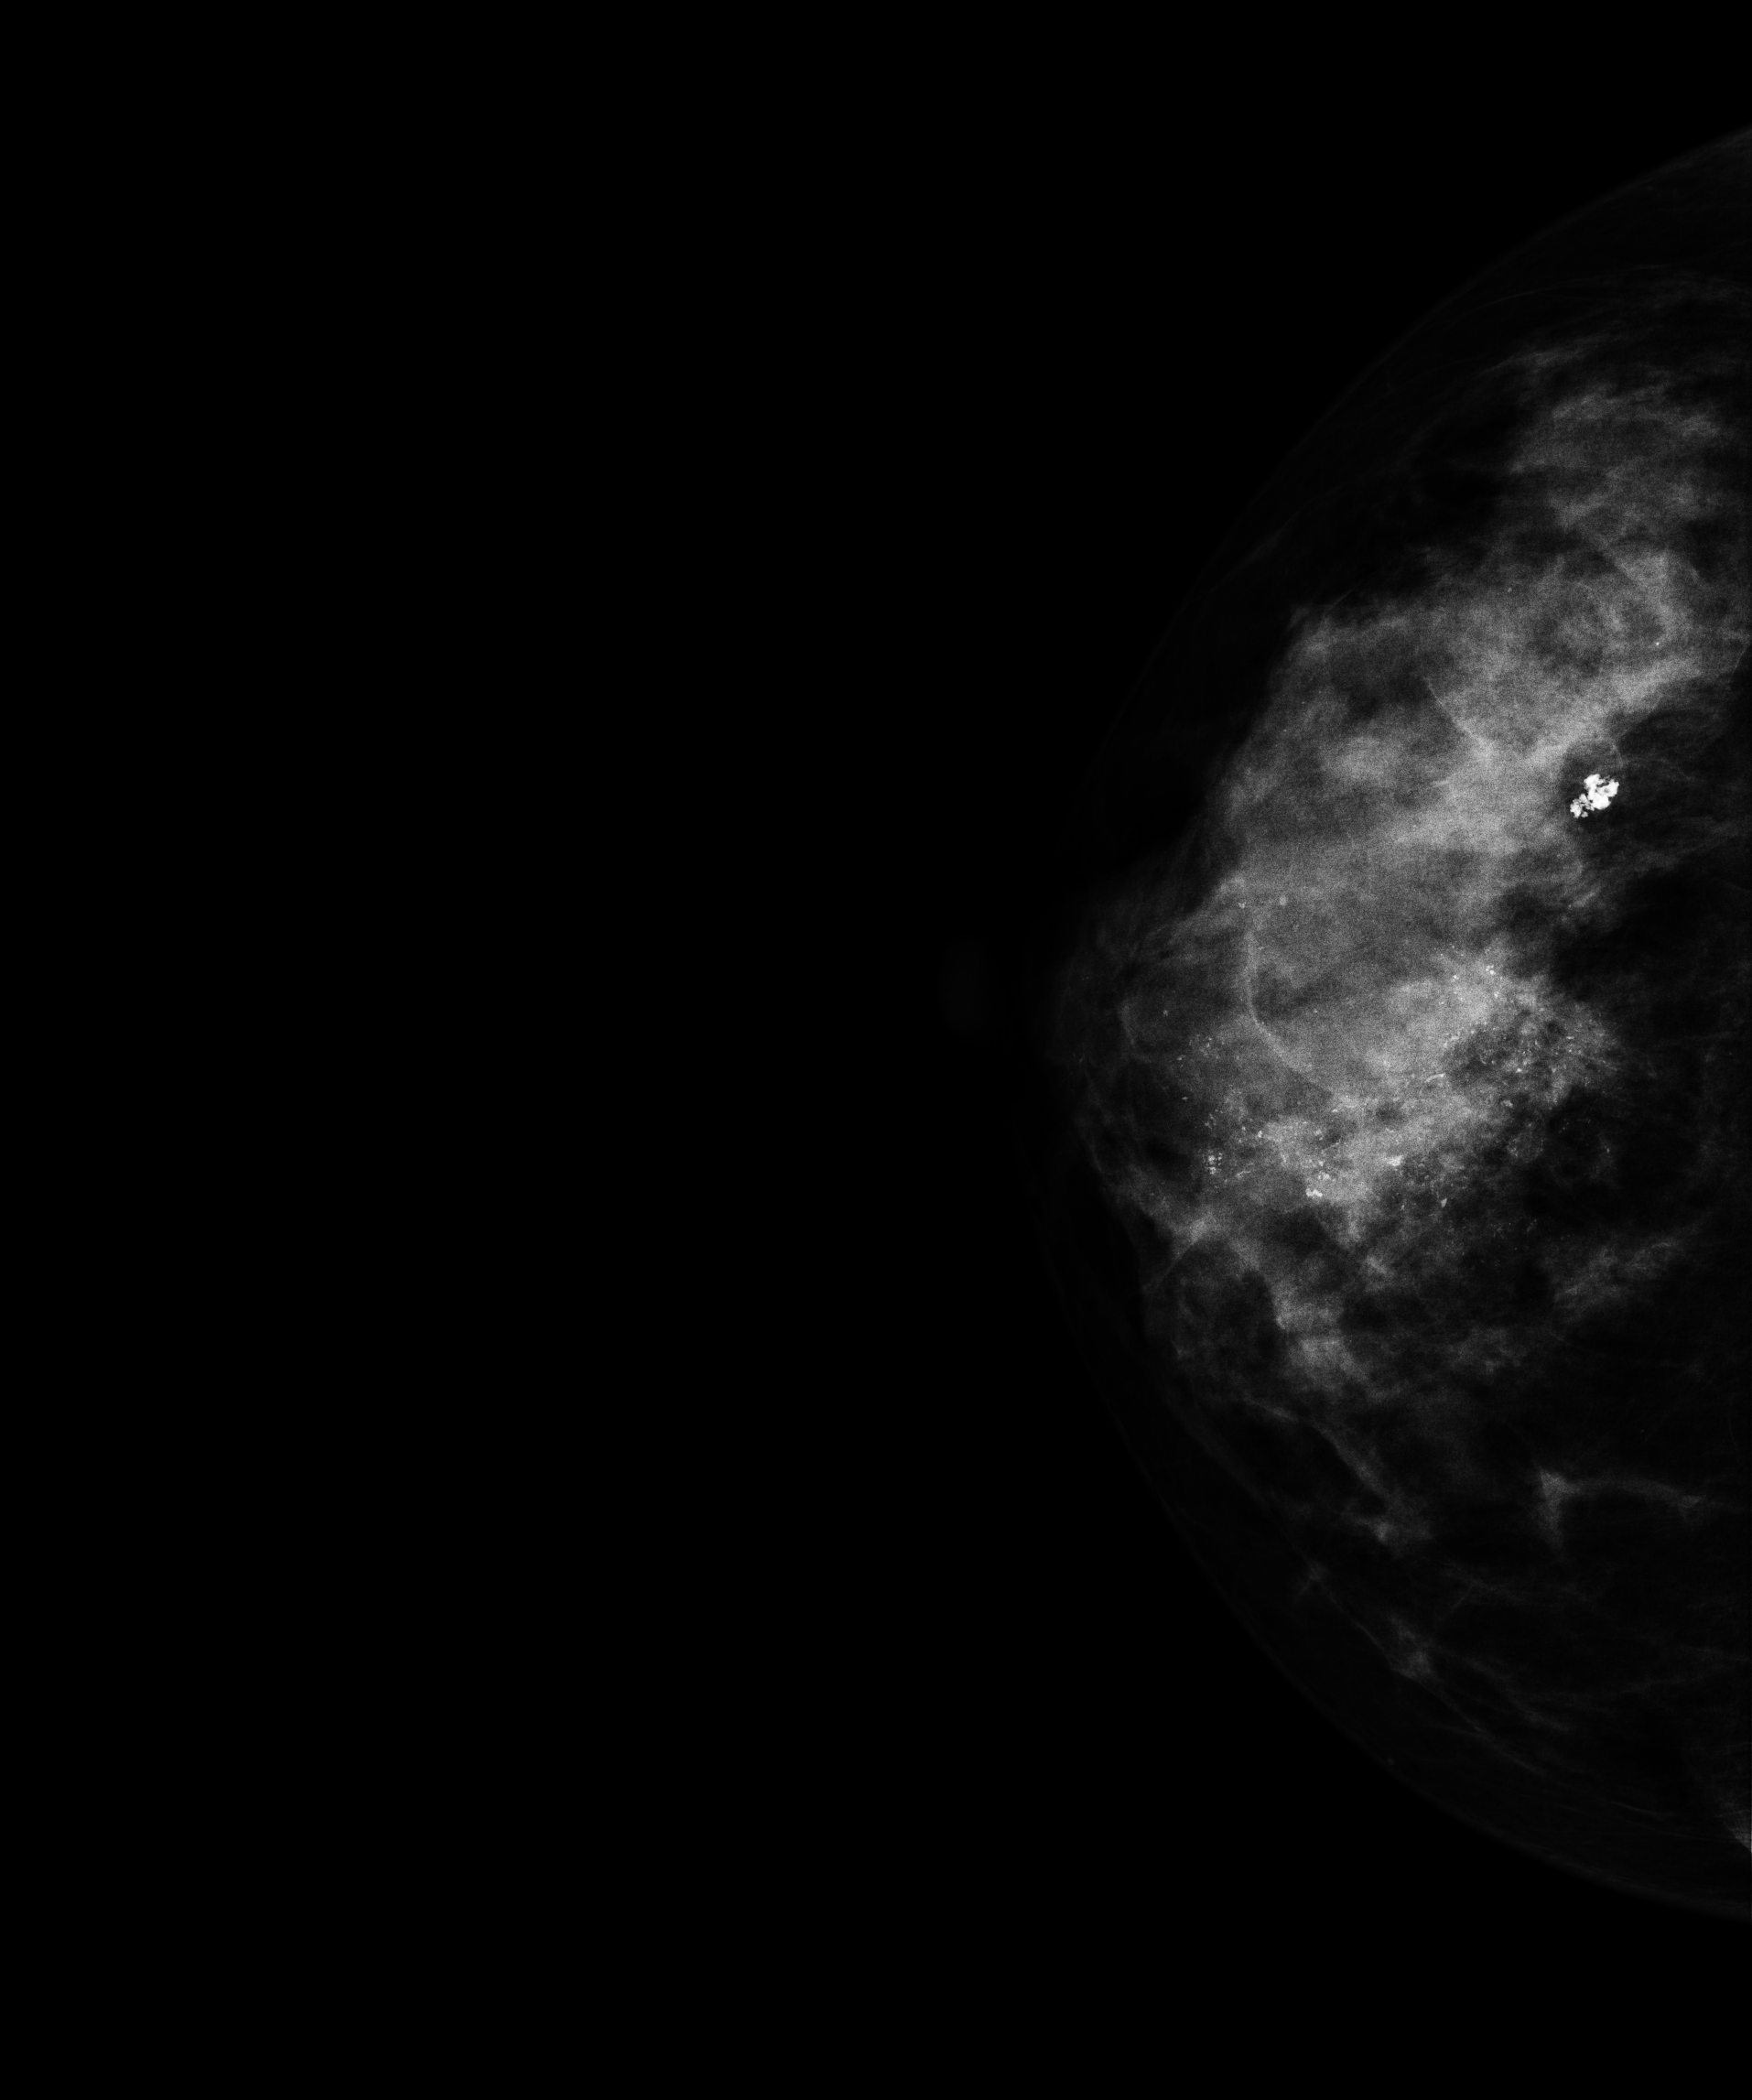
Mammogram — right CC. 47 y/o patient.
This breast has calcifications, pathology-confirmed malignant.